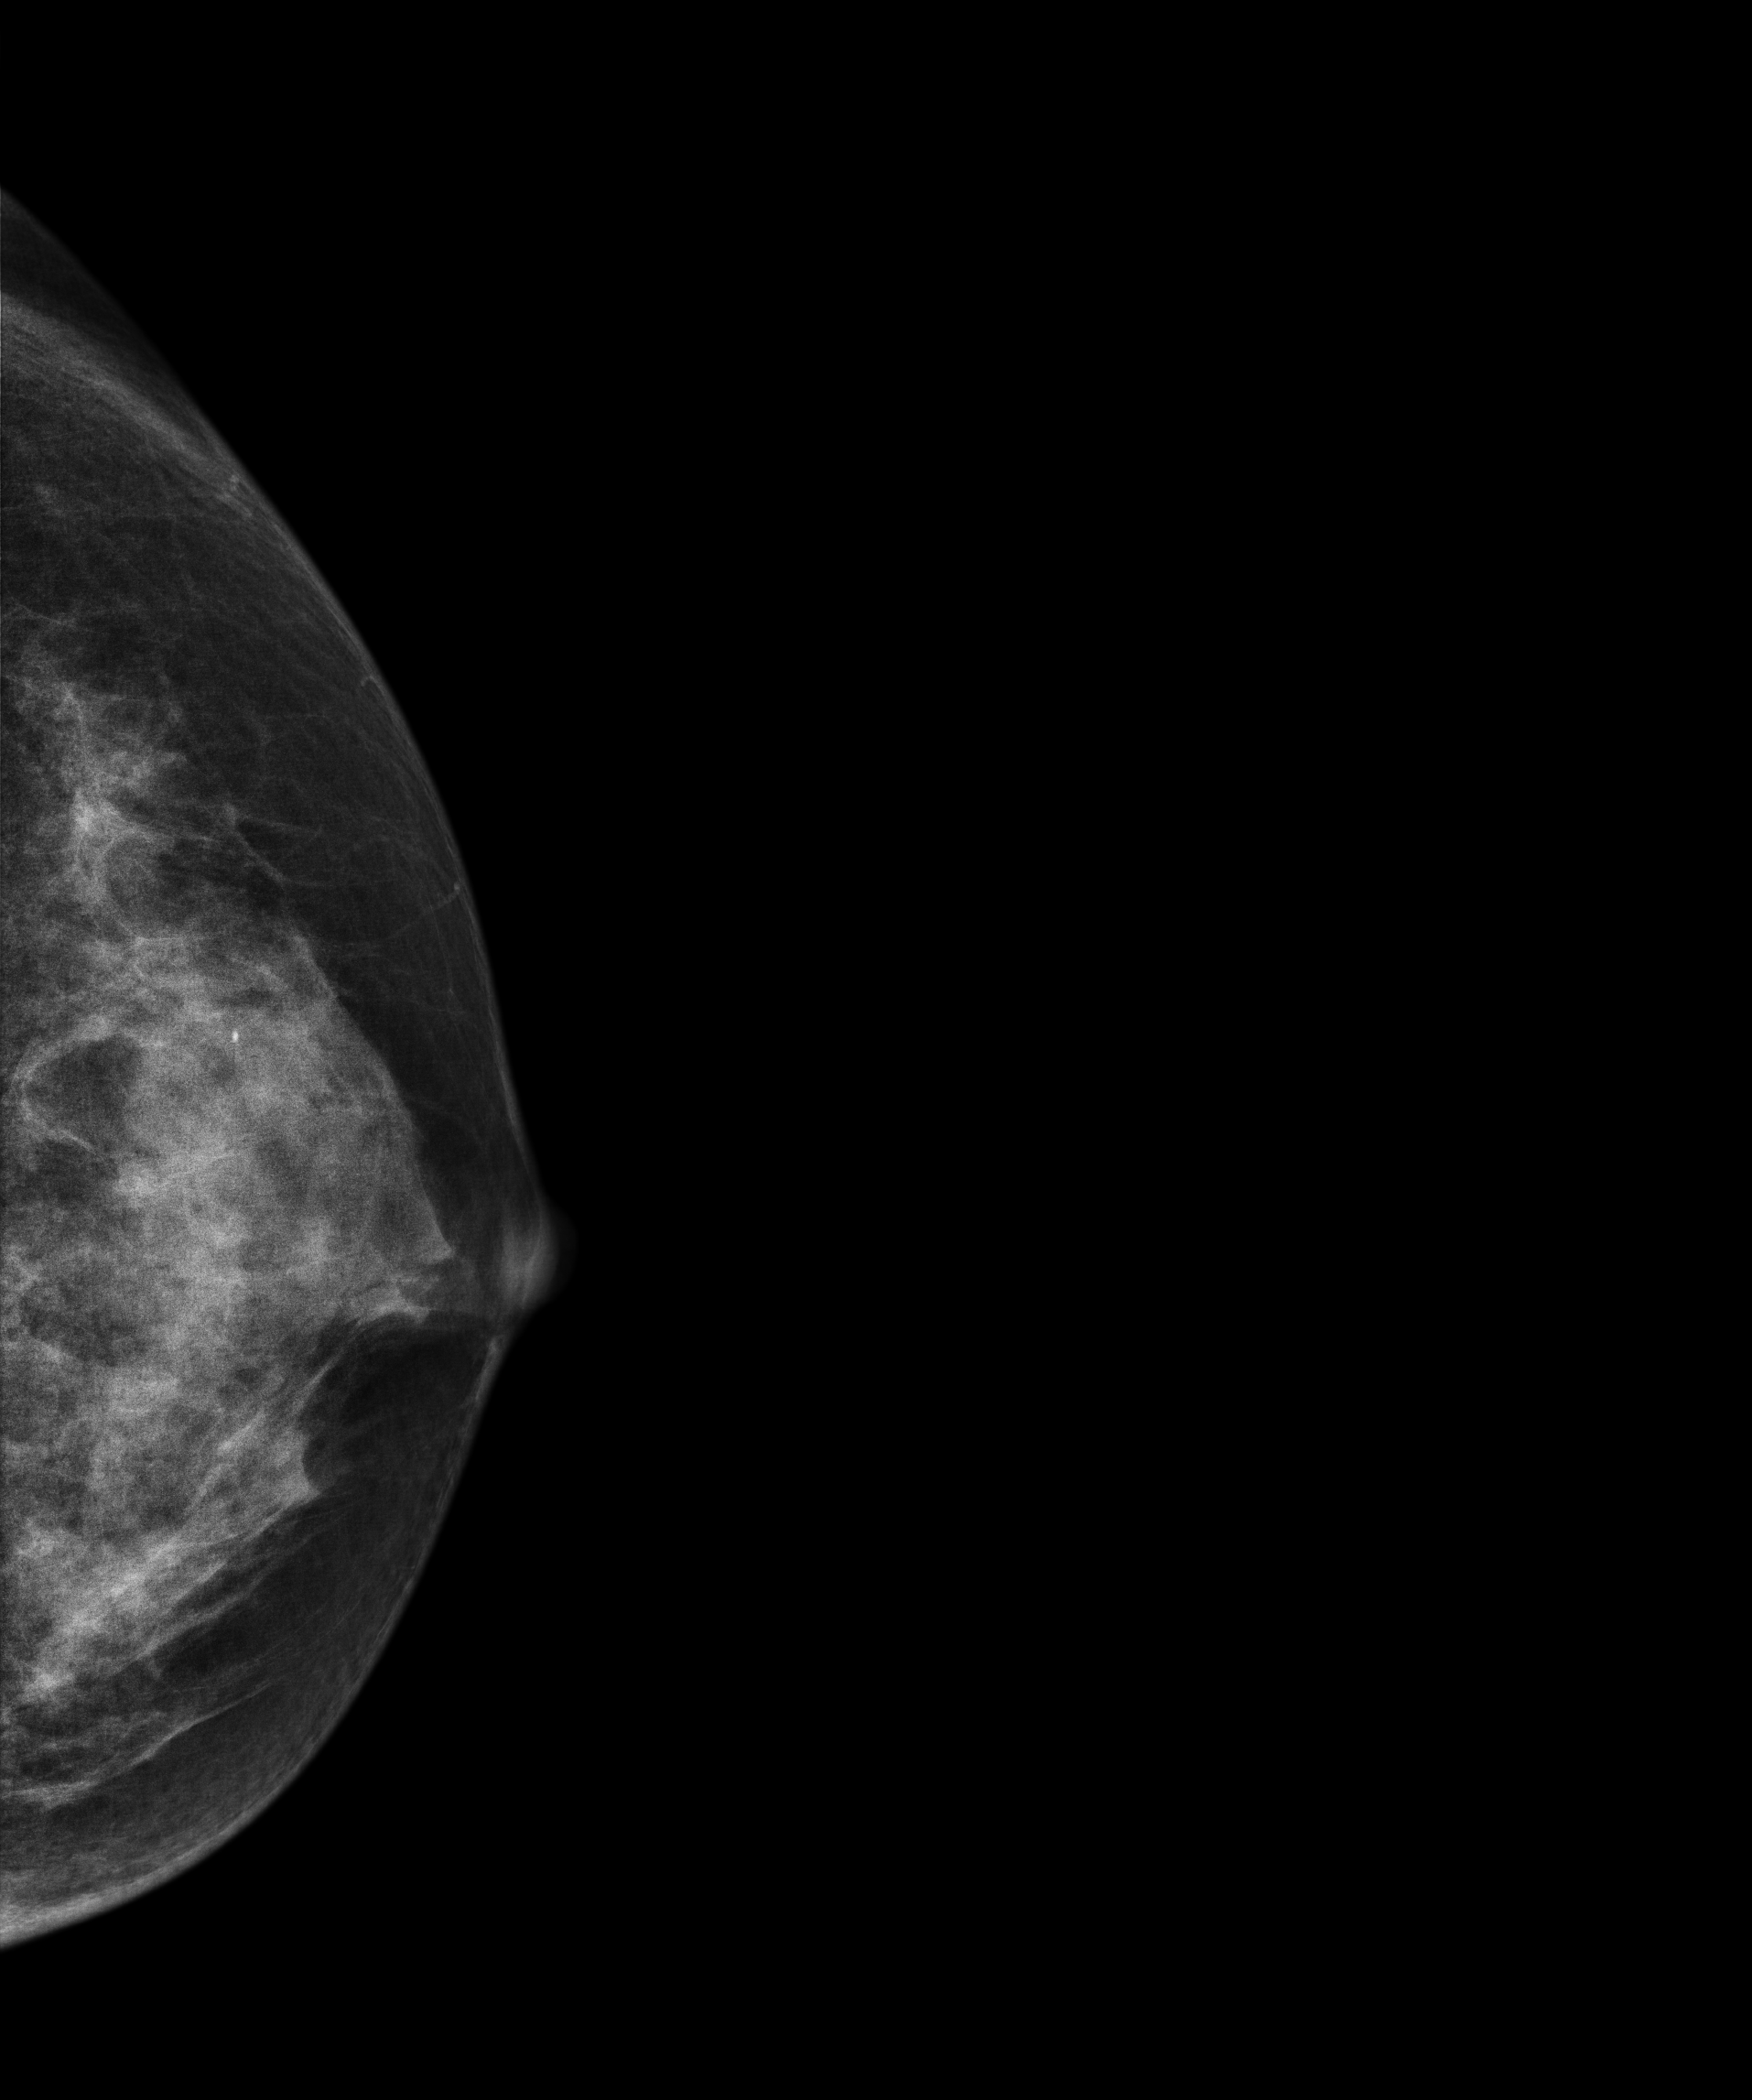
Cranio-caudal mammogram of the left breast. 27-year-old patient.
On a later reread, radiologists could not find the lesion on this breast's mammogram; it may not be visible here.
This breast has a mass and calcifications, biopsy-confirmed benign.